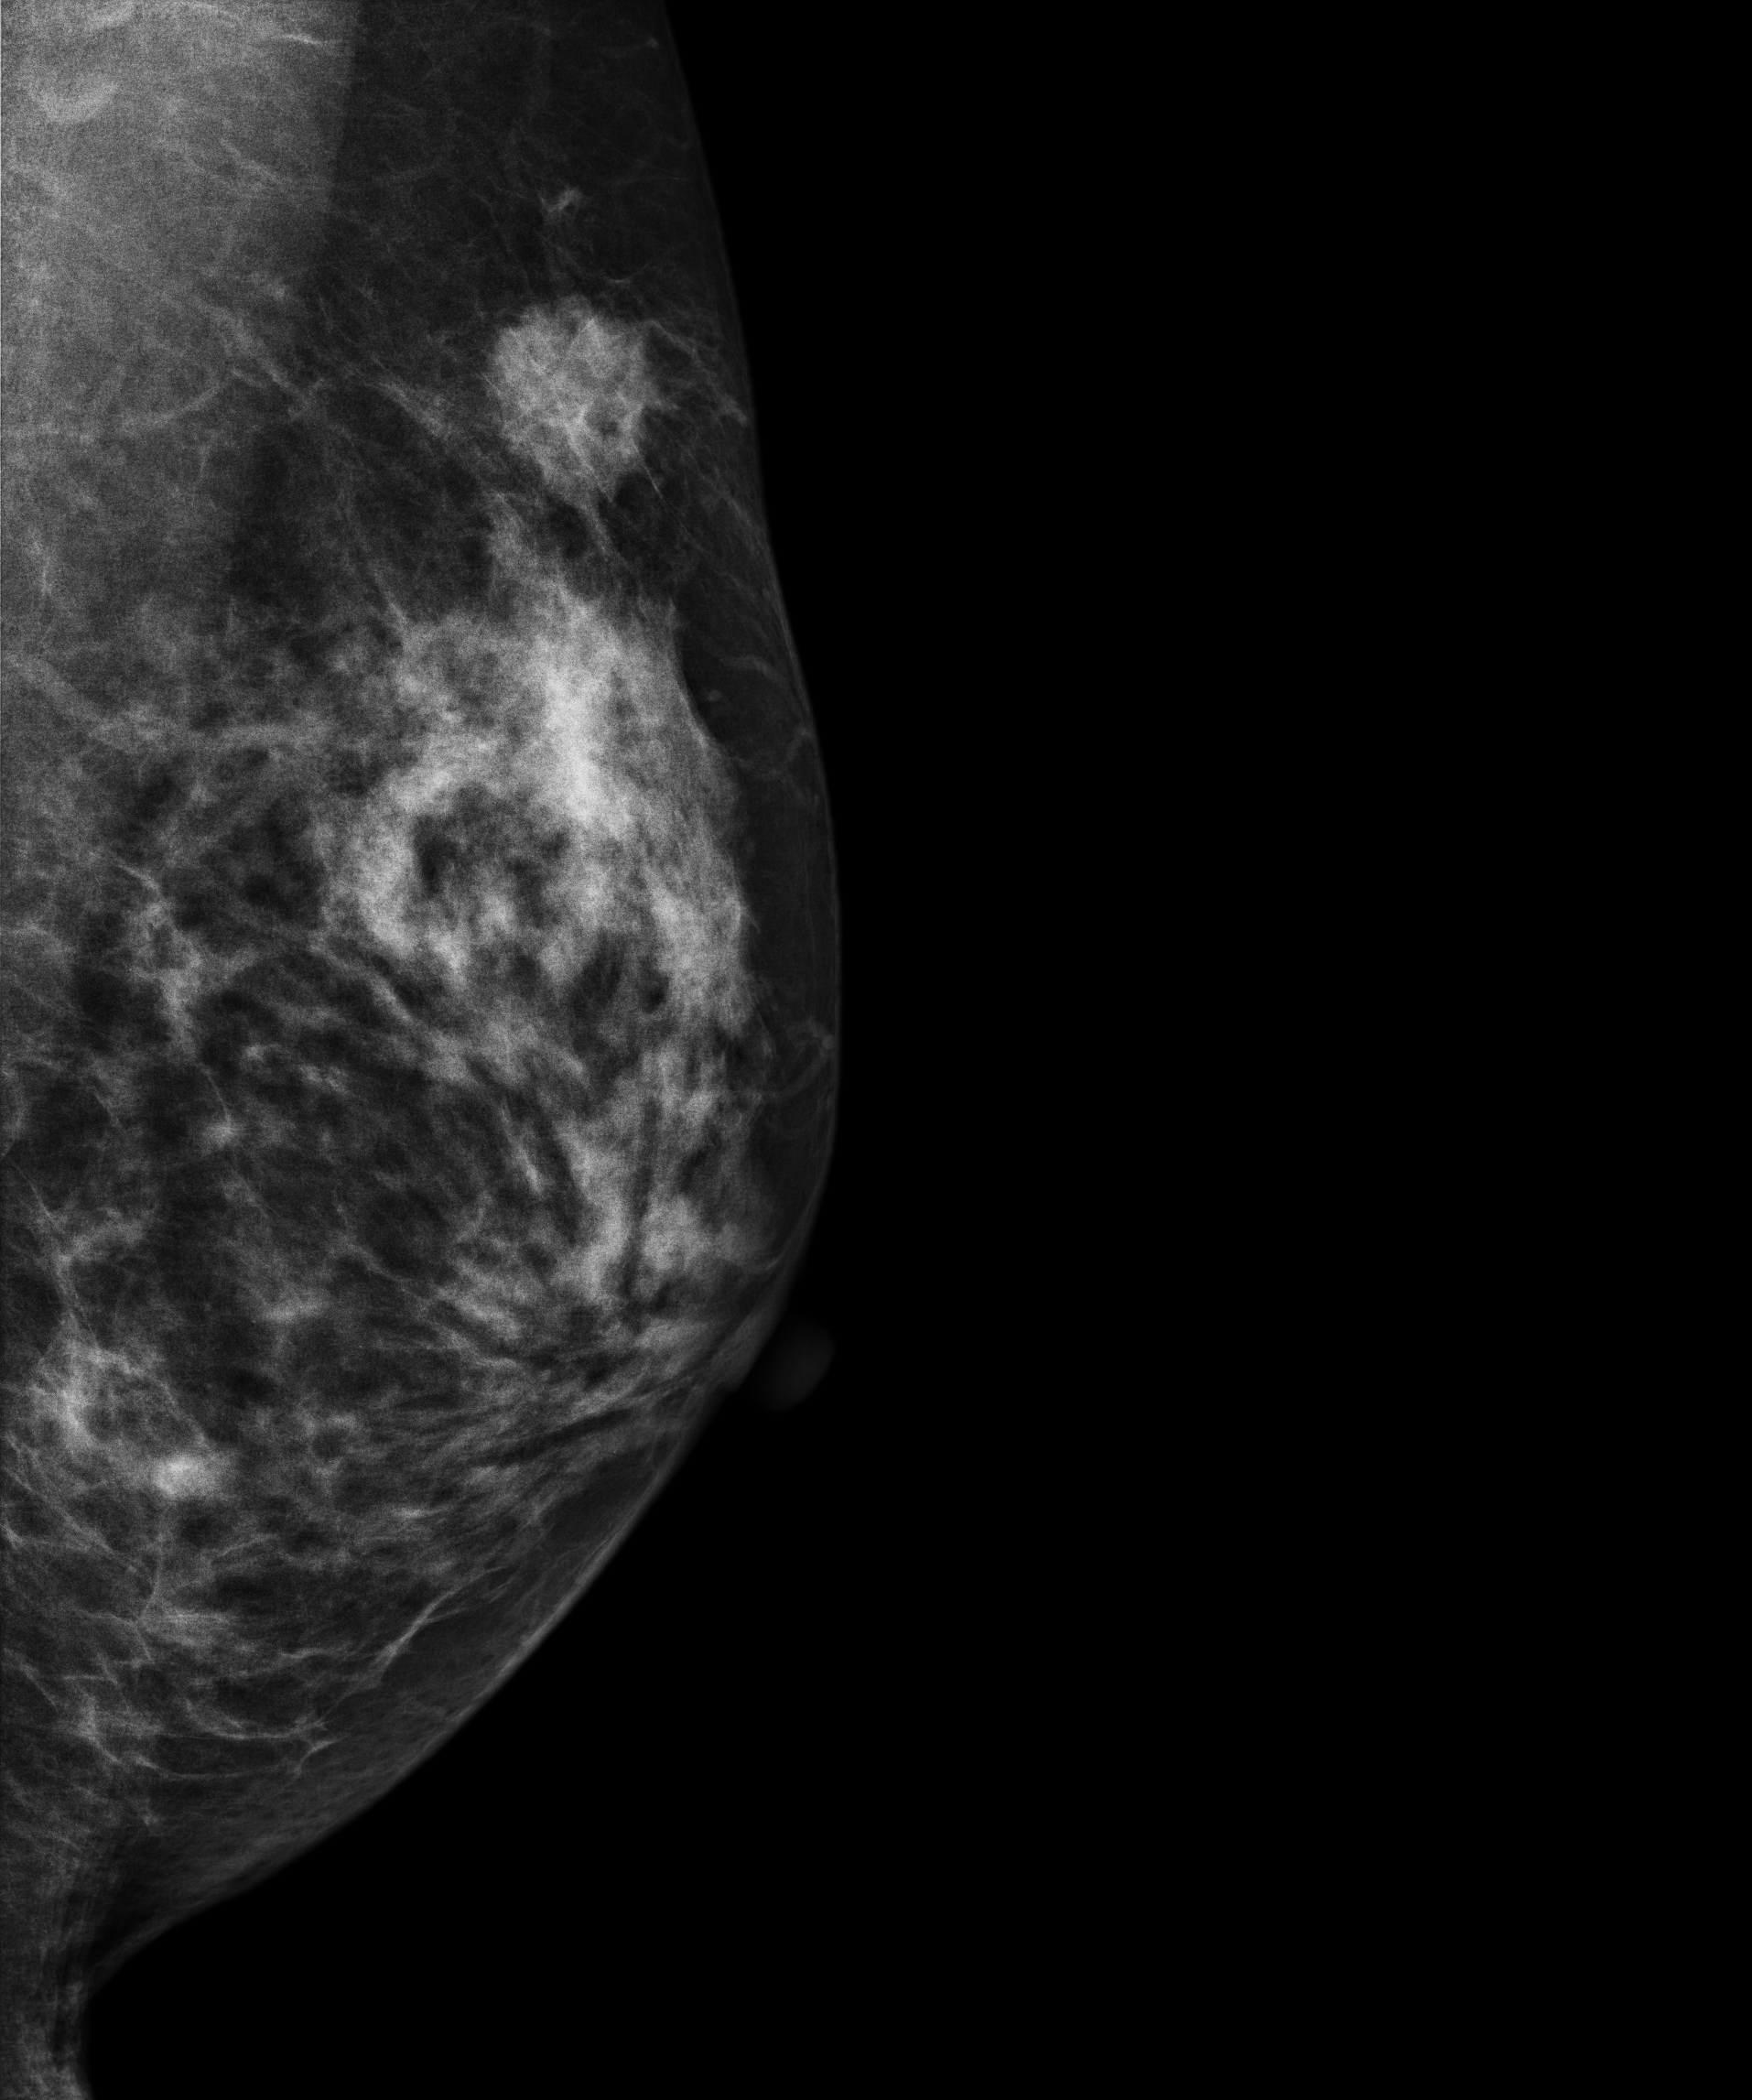
MLO mammogram of the left breast. 60-year-old patient.
This breast has a mass, pathology-confirmed malignant.